Mammogram — right medio-lateral oblique. 49 y/o patient.
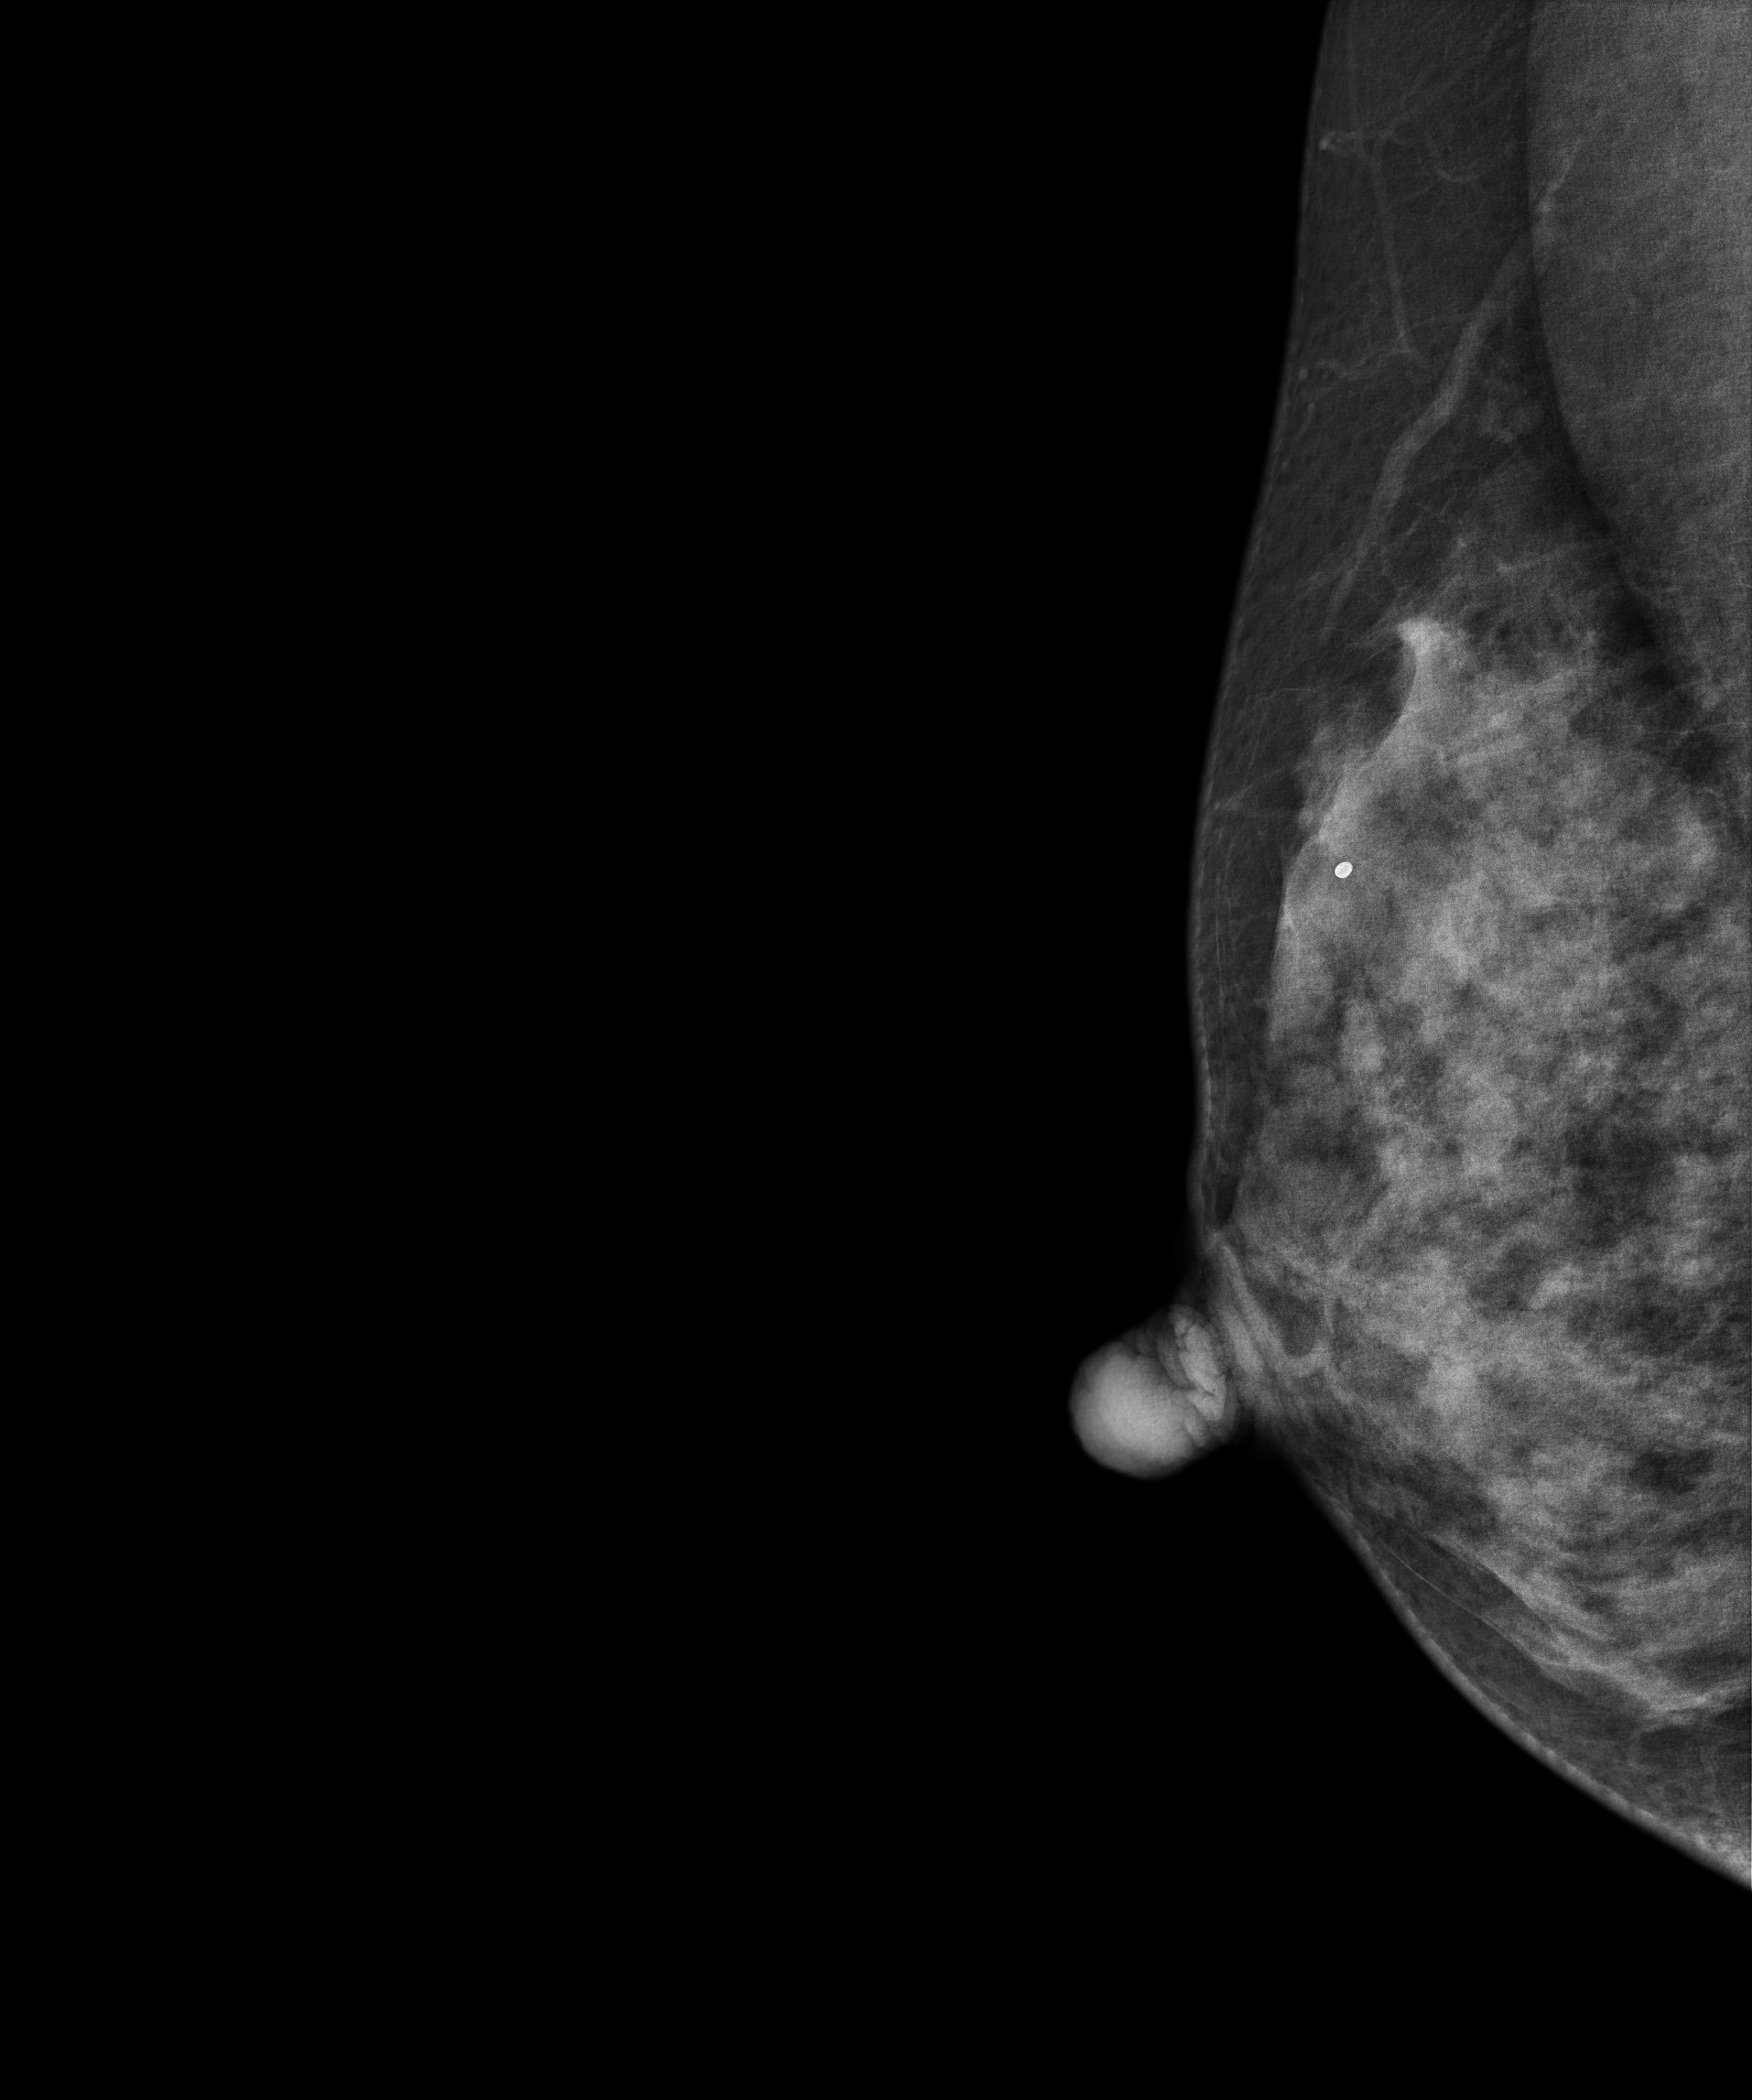
Contralateral breast — no documented abnormality on this side.